Cranio-caudal mammogram of the left breast. 44 y/o patient.
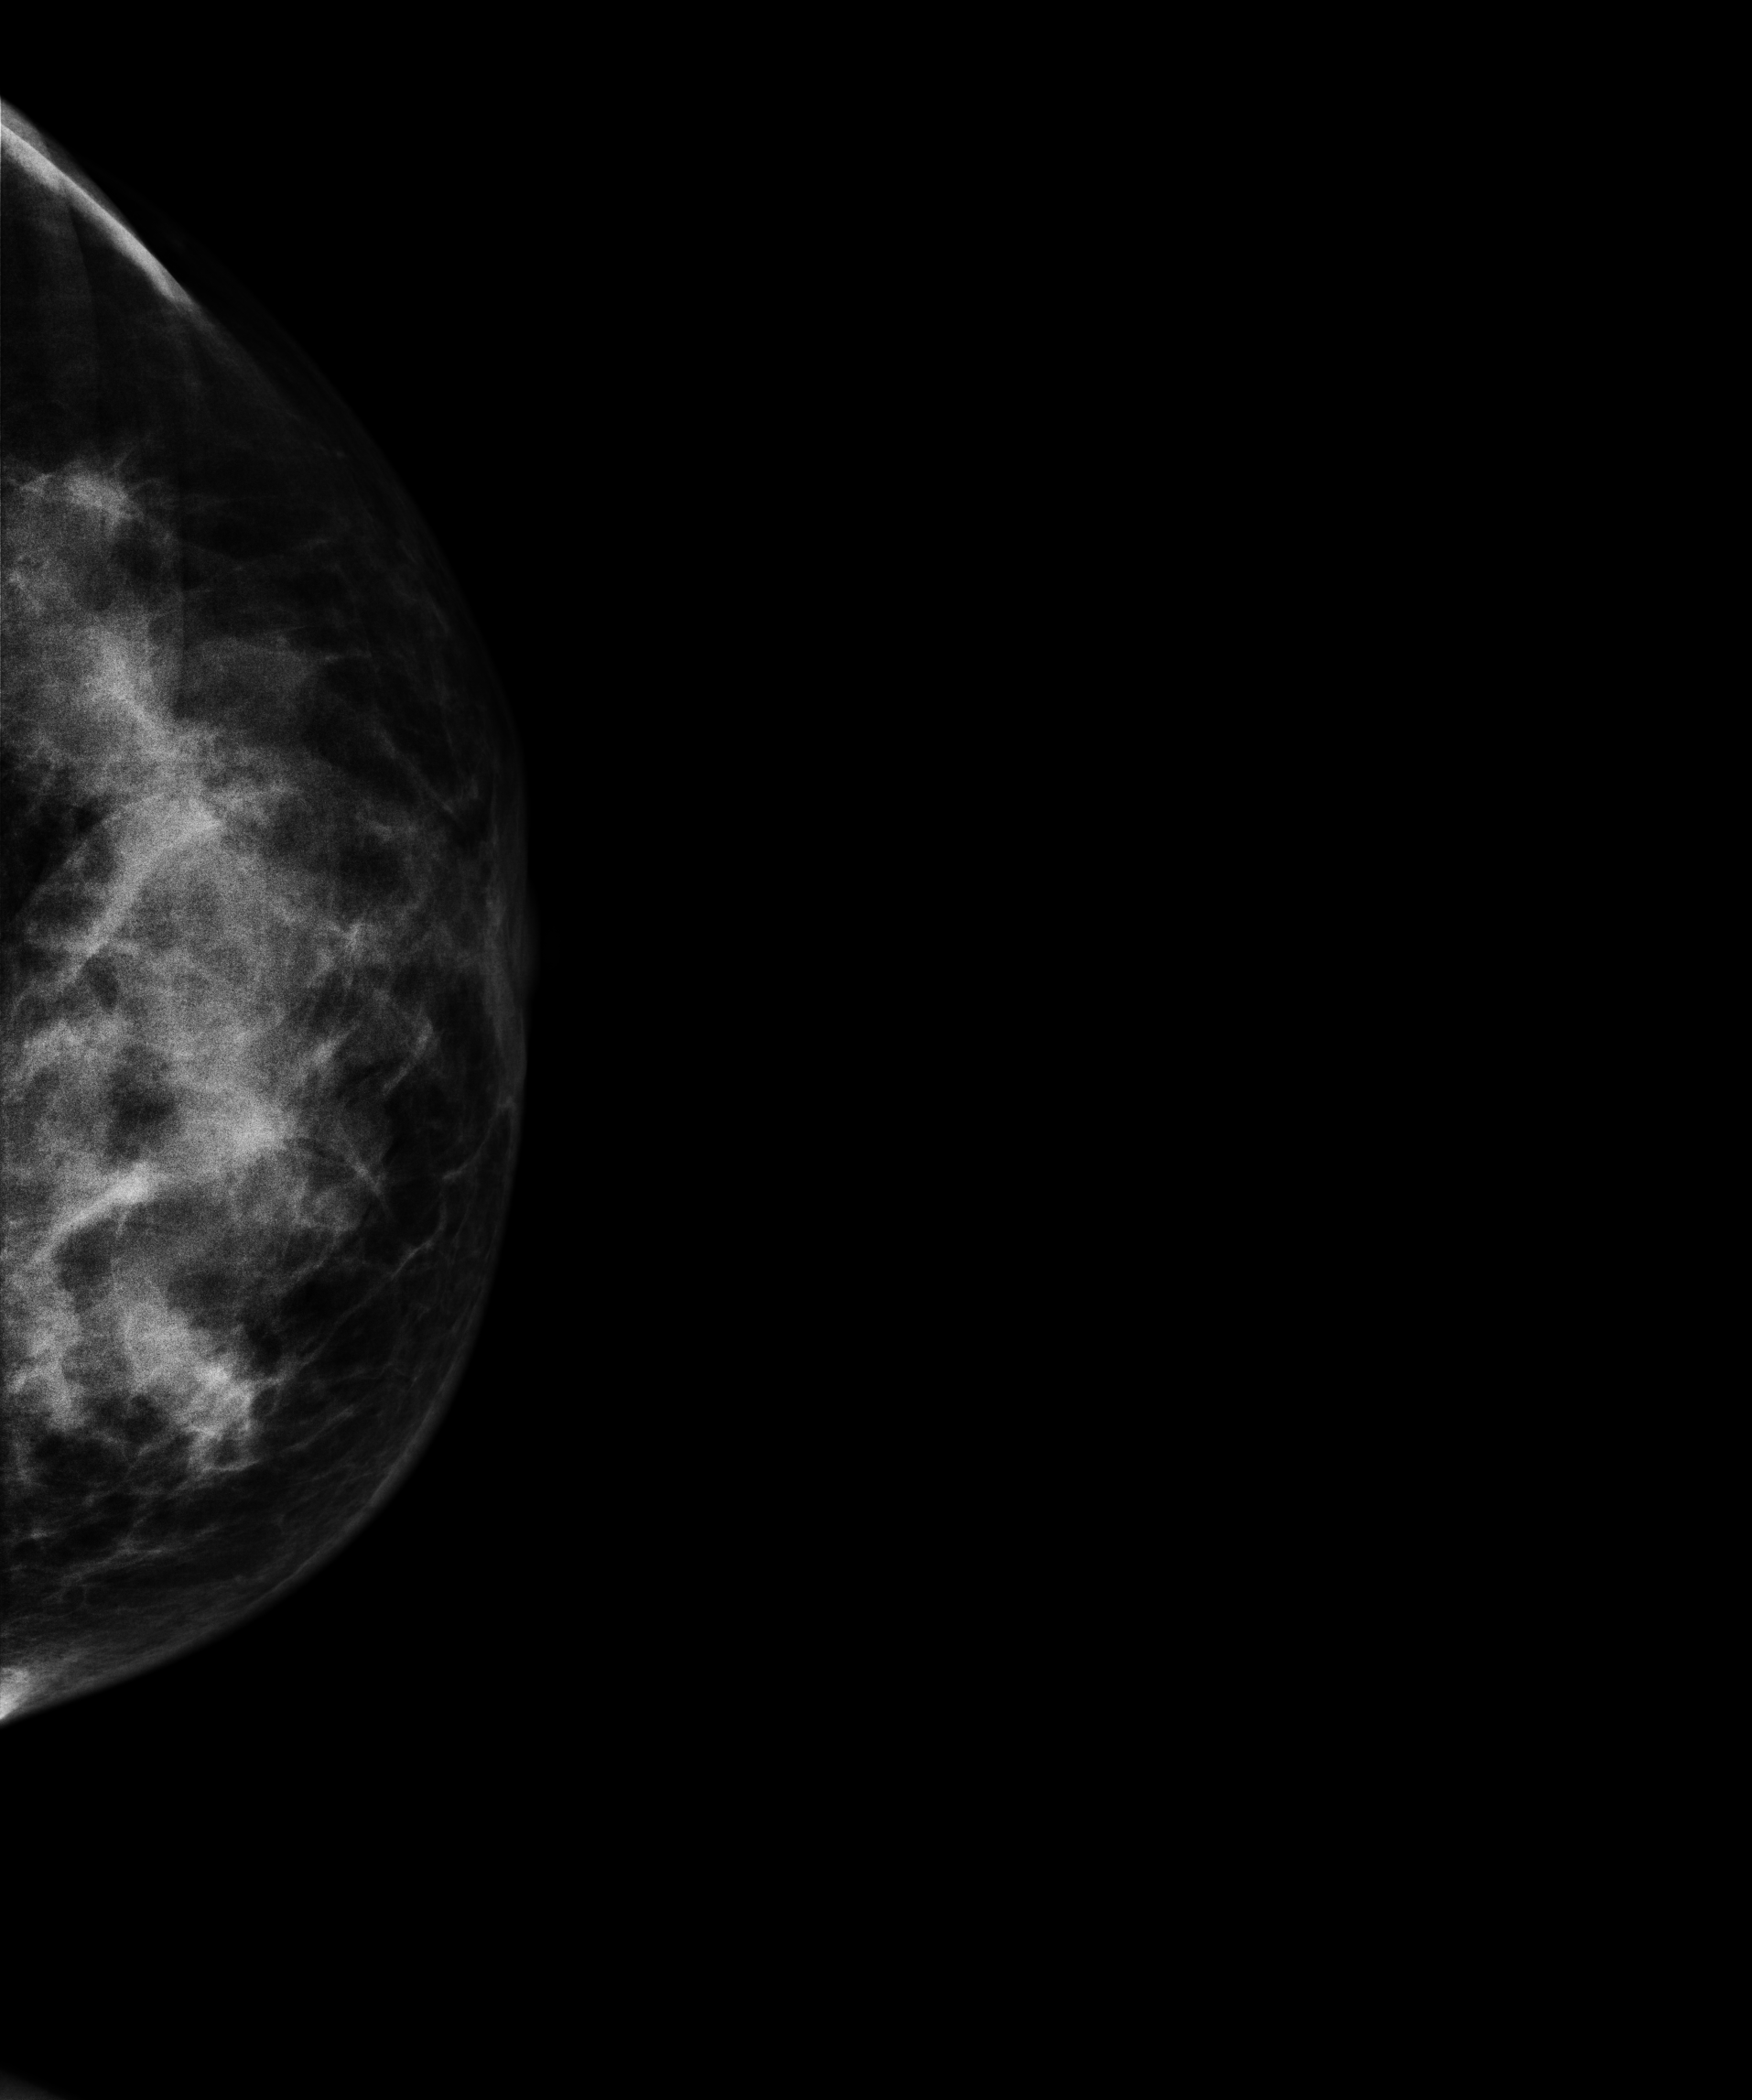
This breast has a mass, biopsy-confirmed malignant.